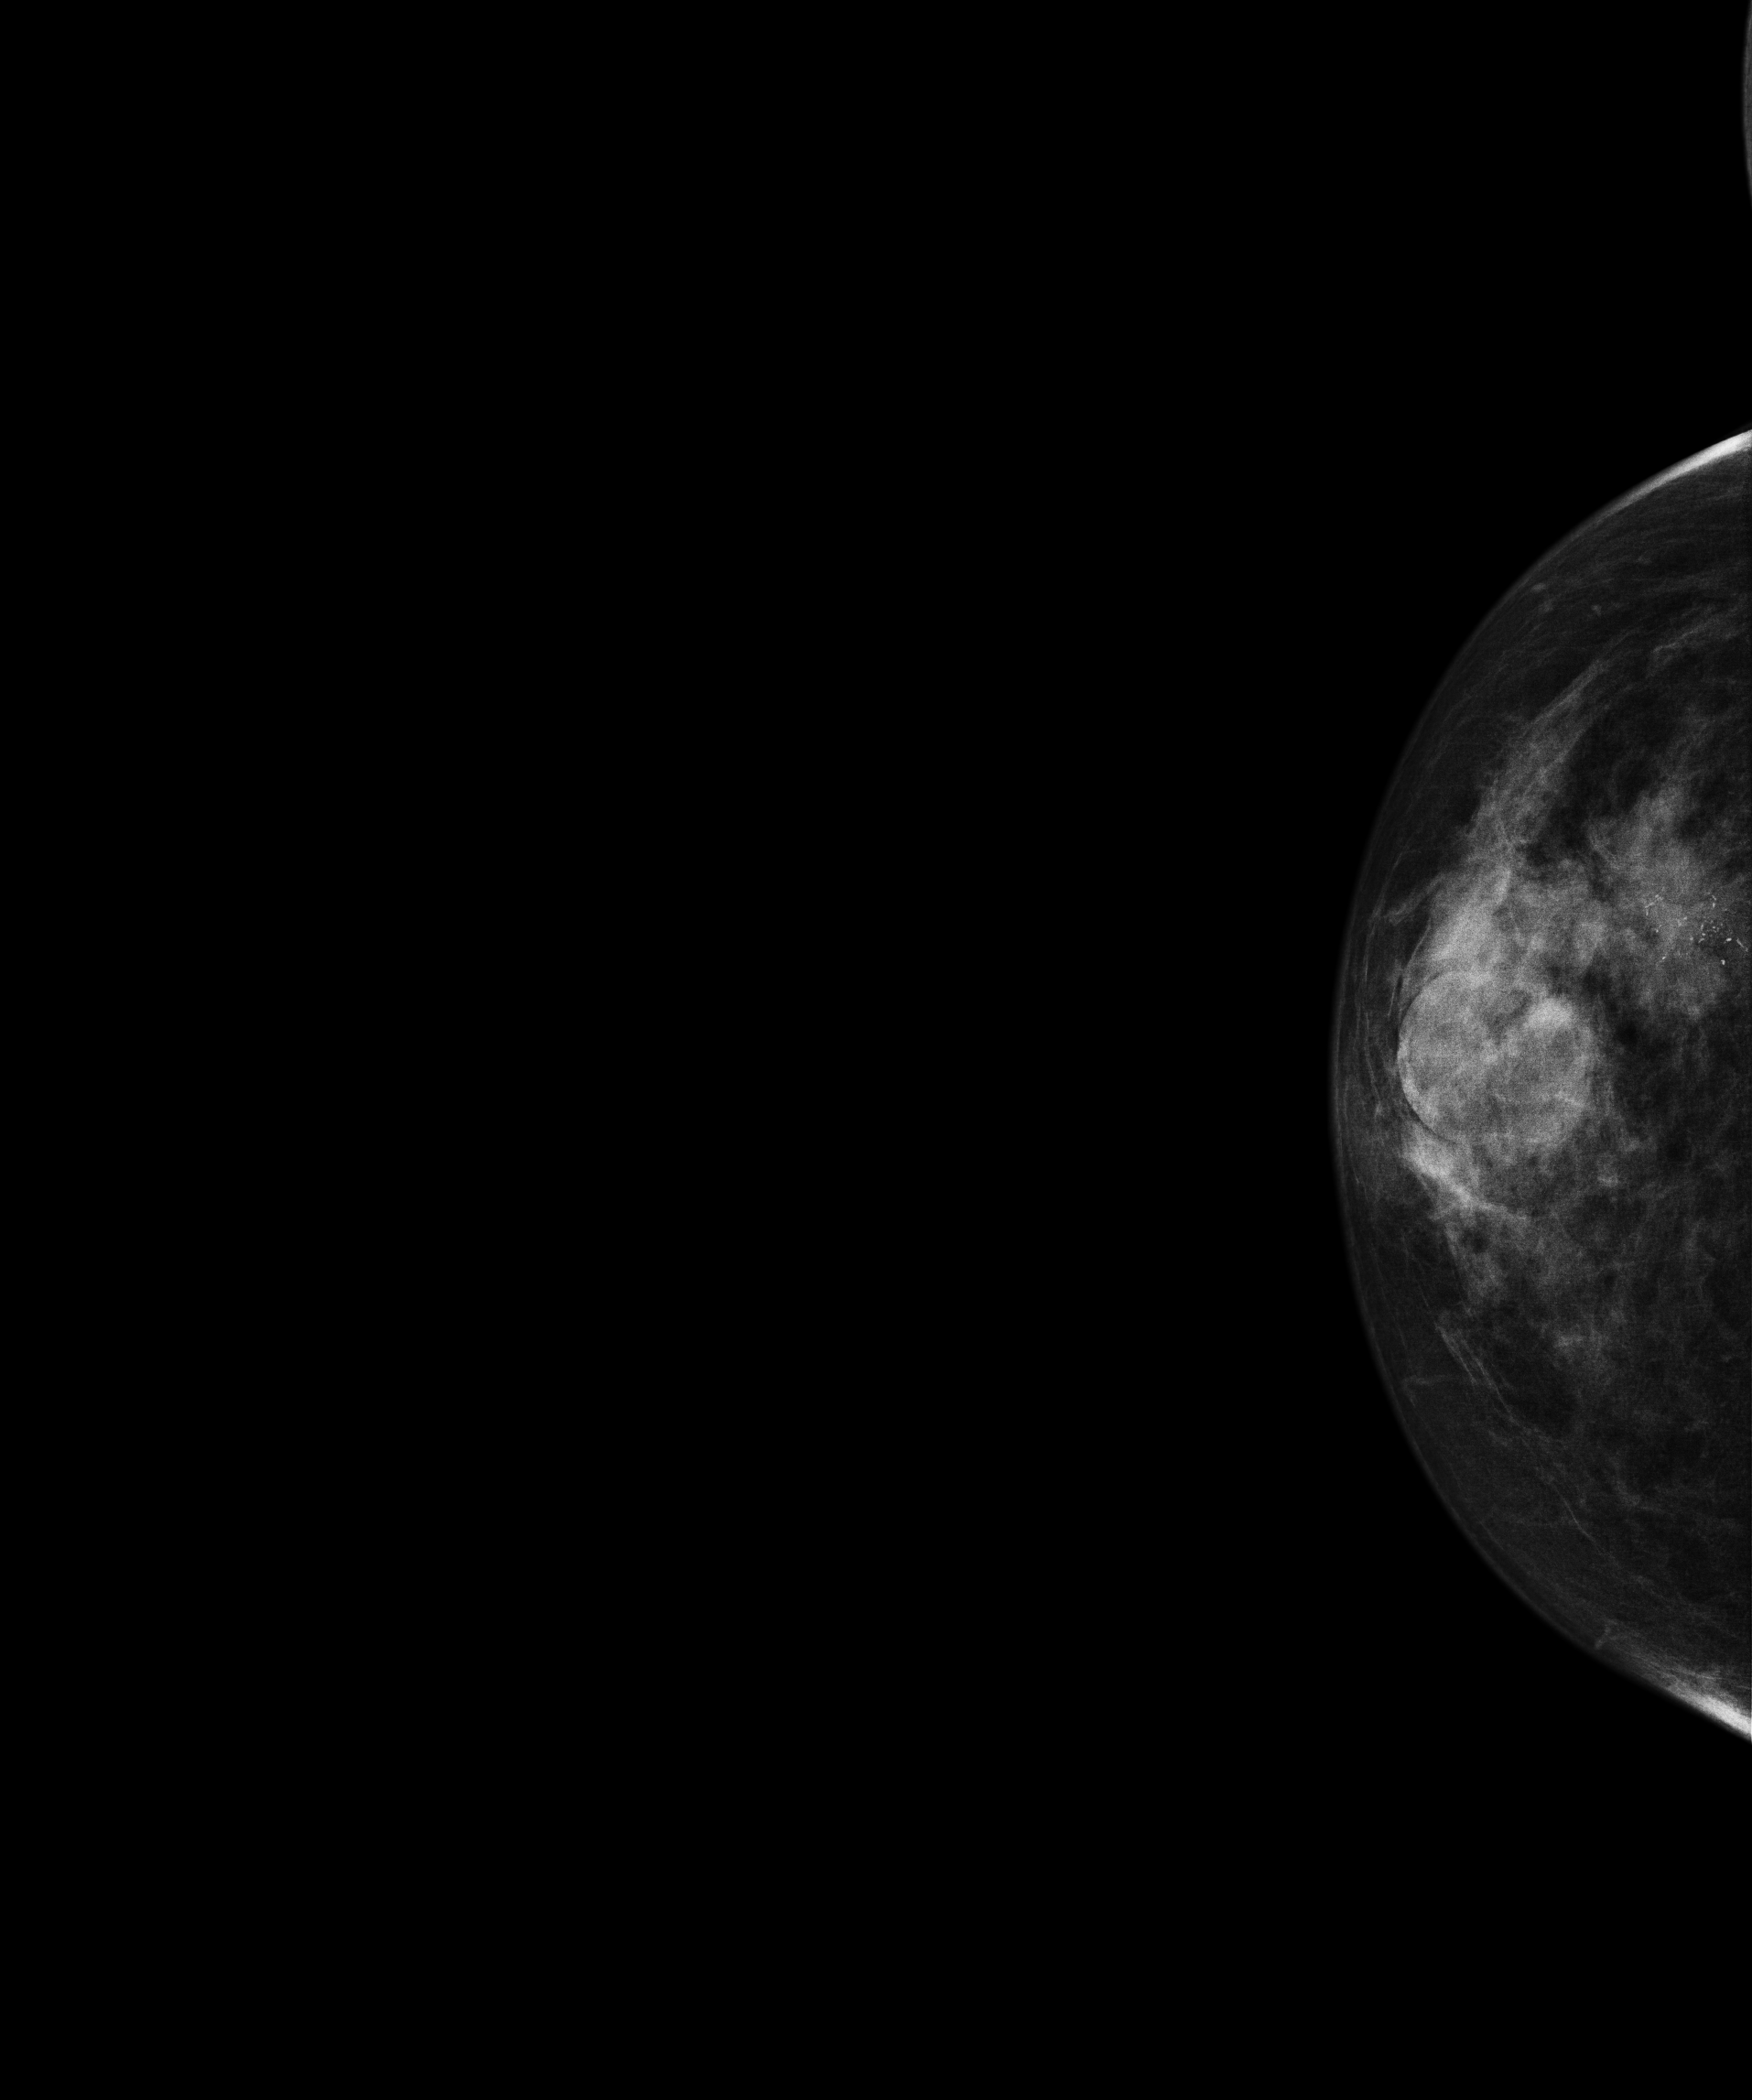
CC mammogram of the right breast. Patient age 52.
This breast has calcifications, histologically confirmed malignant. Molecular subtype: luminal B.